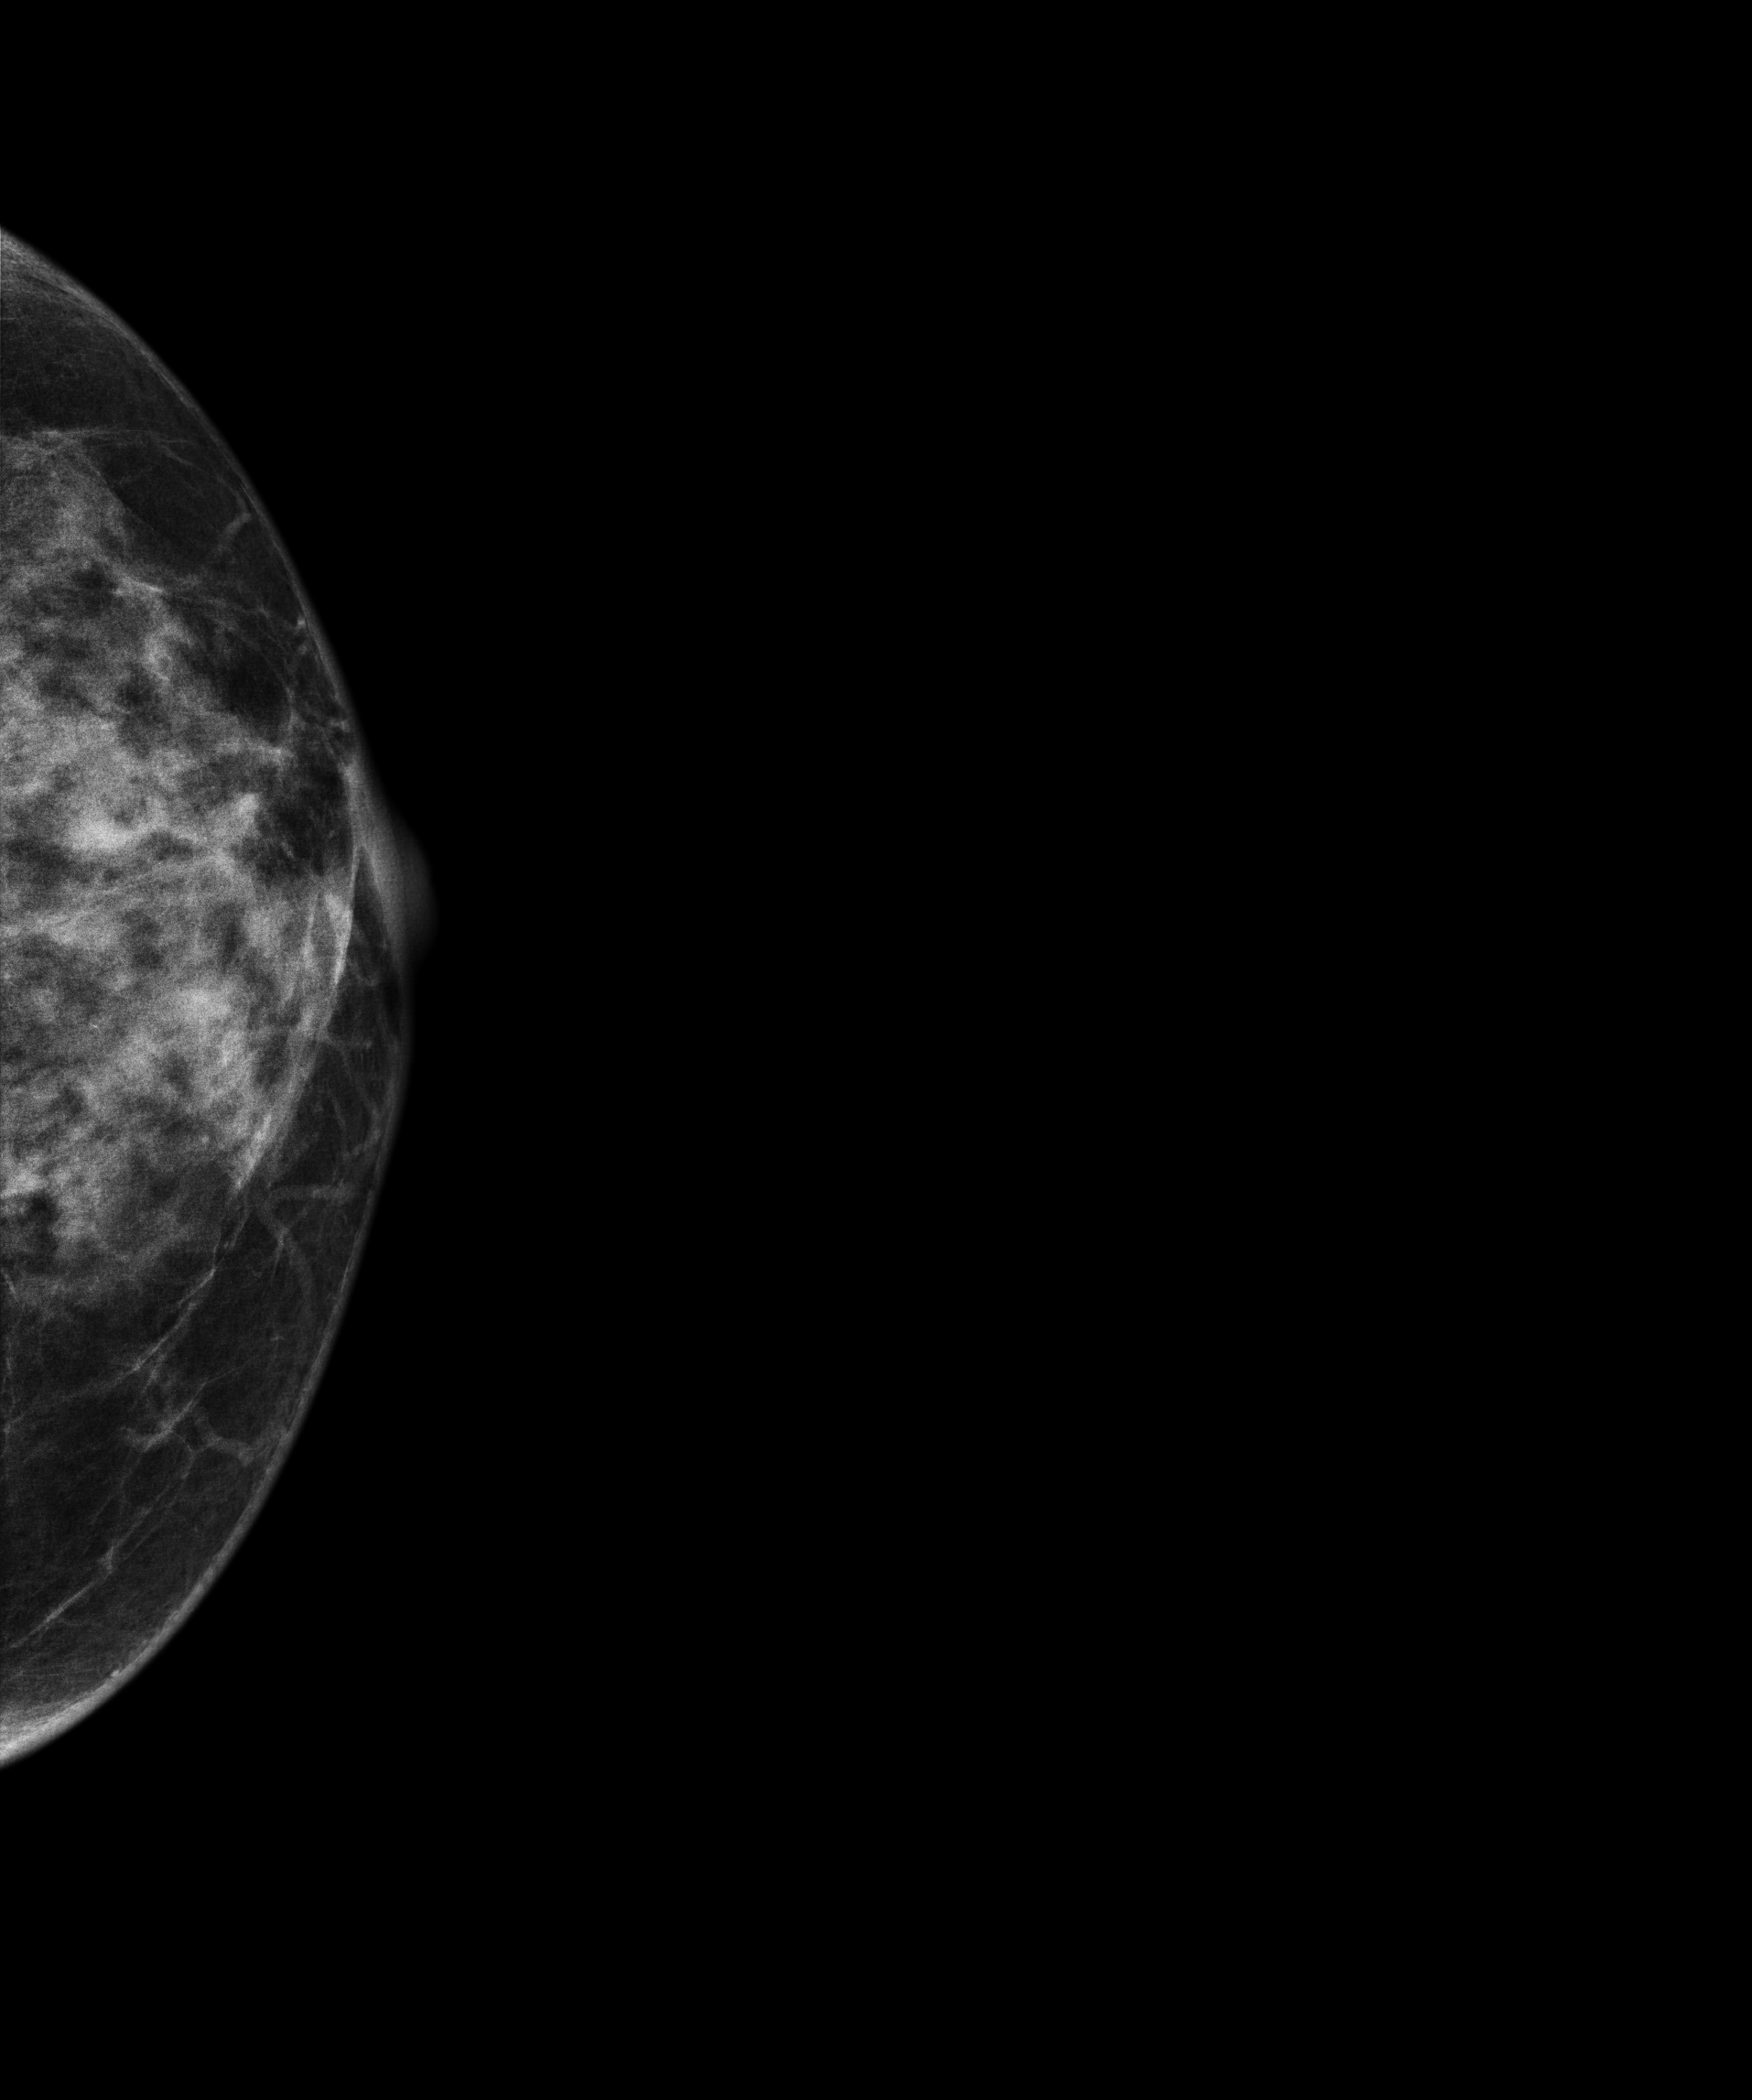
Mammogram — left CC. 56 y/o patient.
Contralateral breast — no documented abnormality on this side.